Cranio-caudal mammogram of the left breast. 36-year-old patient.
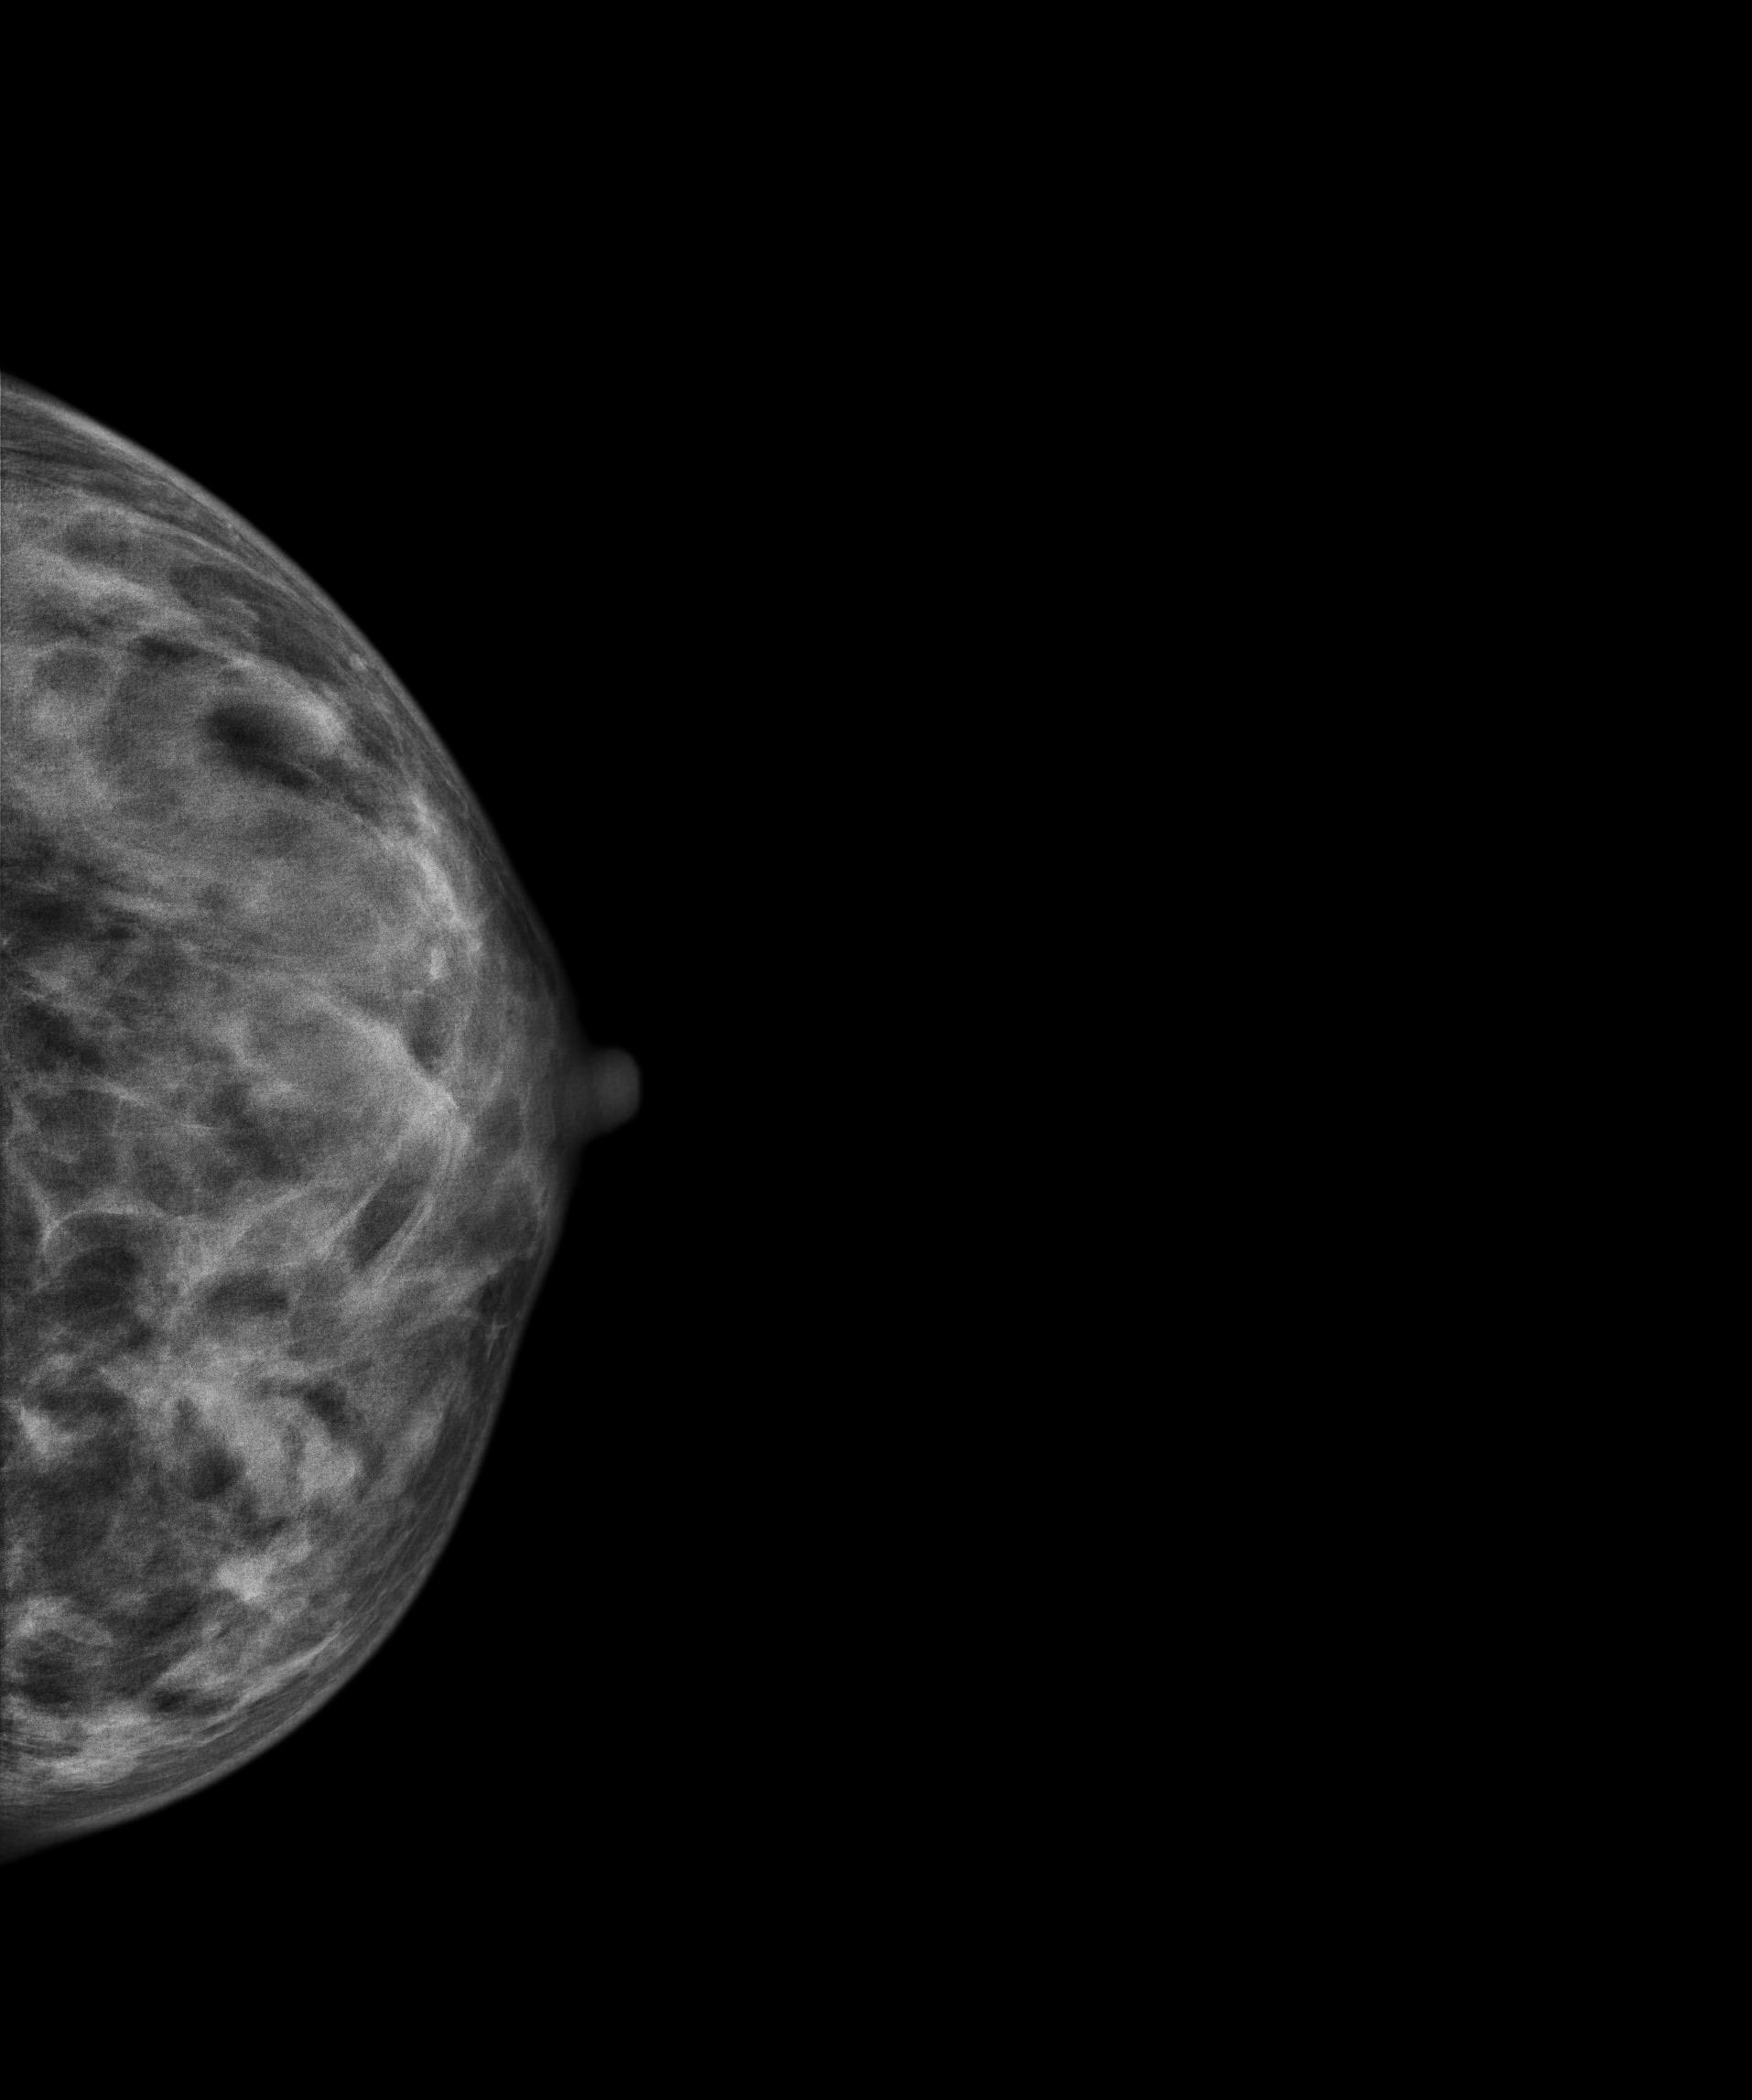
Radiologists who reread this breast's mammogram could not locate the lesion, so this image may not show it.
This breast has a mass, biopsy-confirmed malignant. Molecular subtype: luminal A.